Mammogram — right CC. 63 y/o patient.
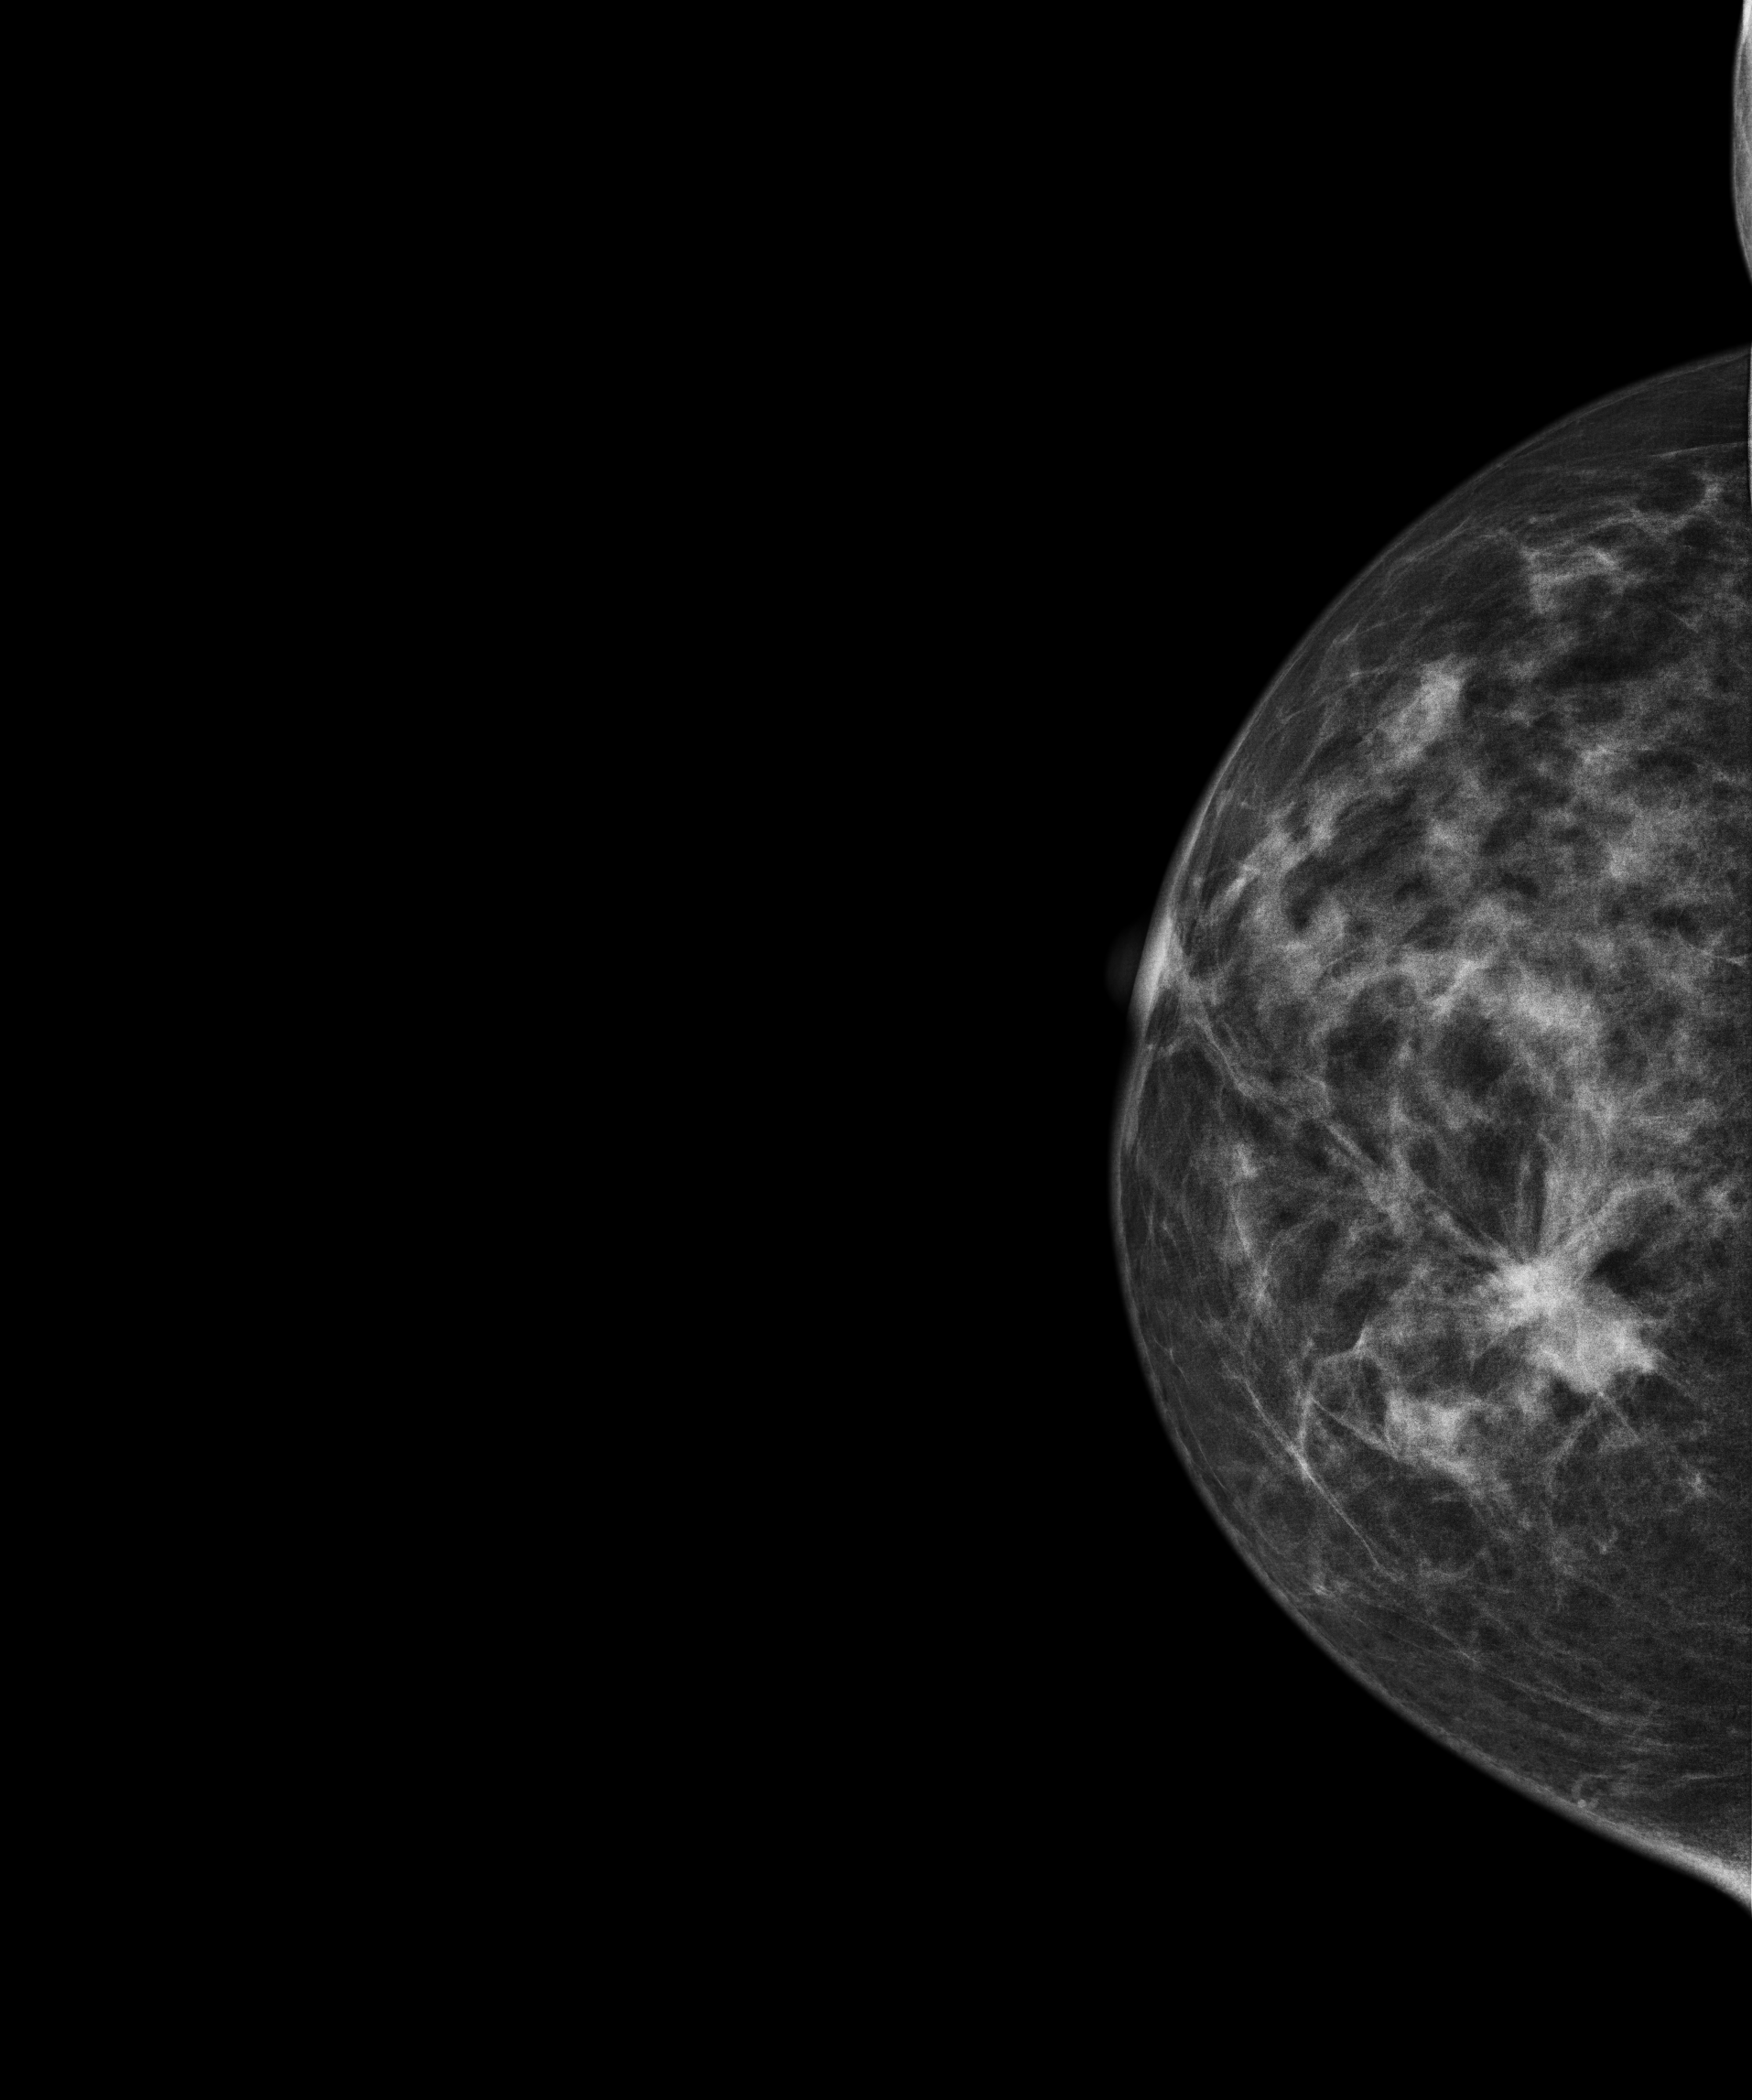
This breast has a mass, biopsy-confirmed malignant. Molecular subtype: luminal A.